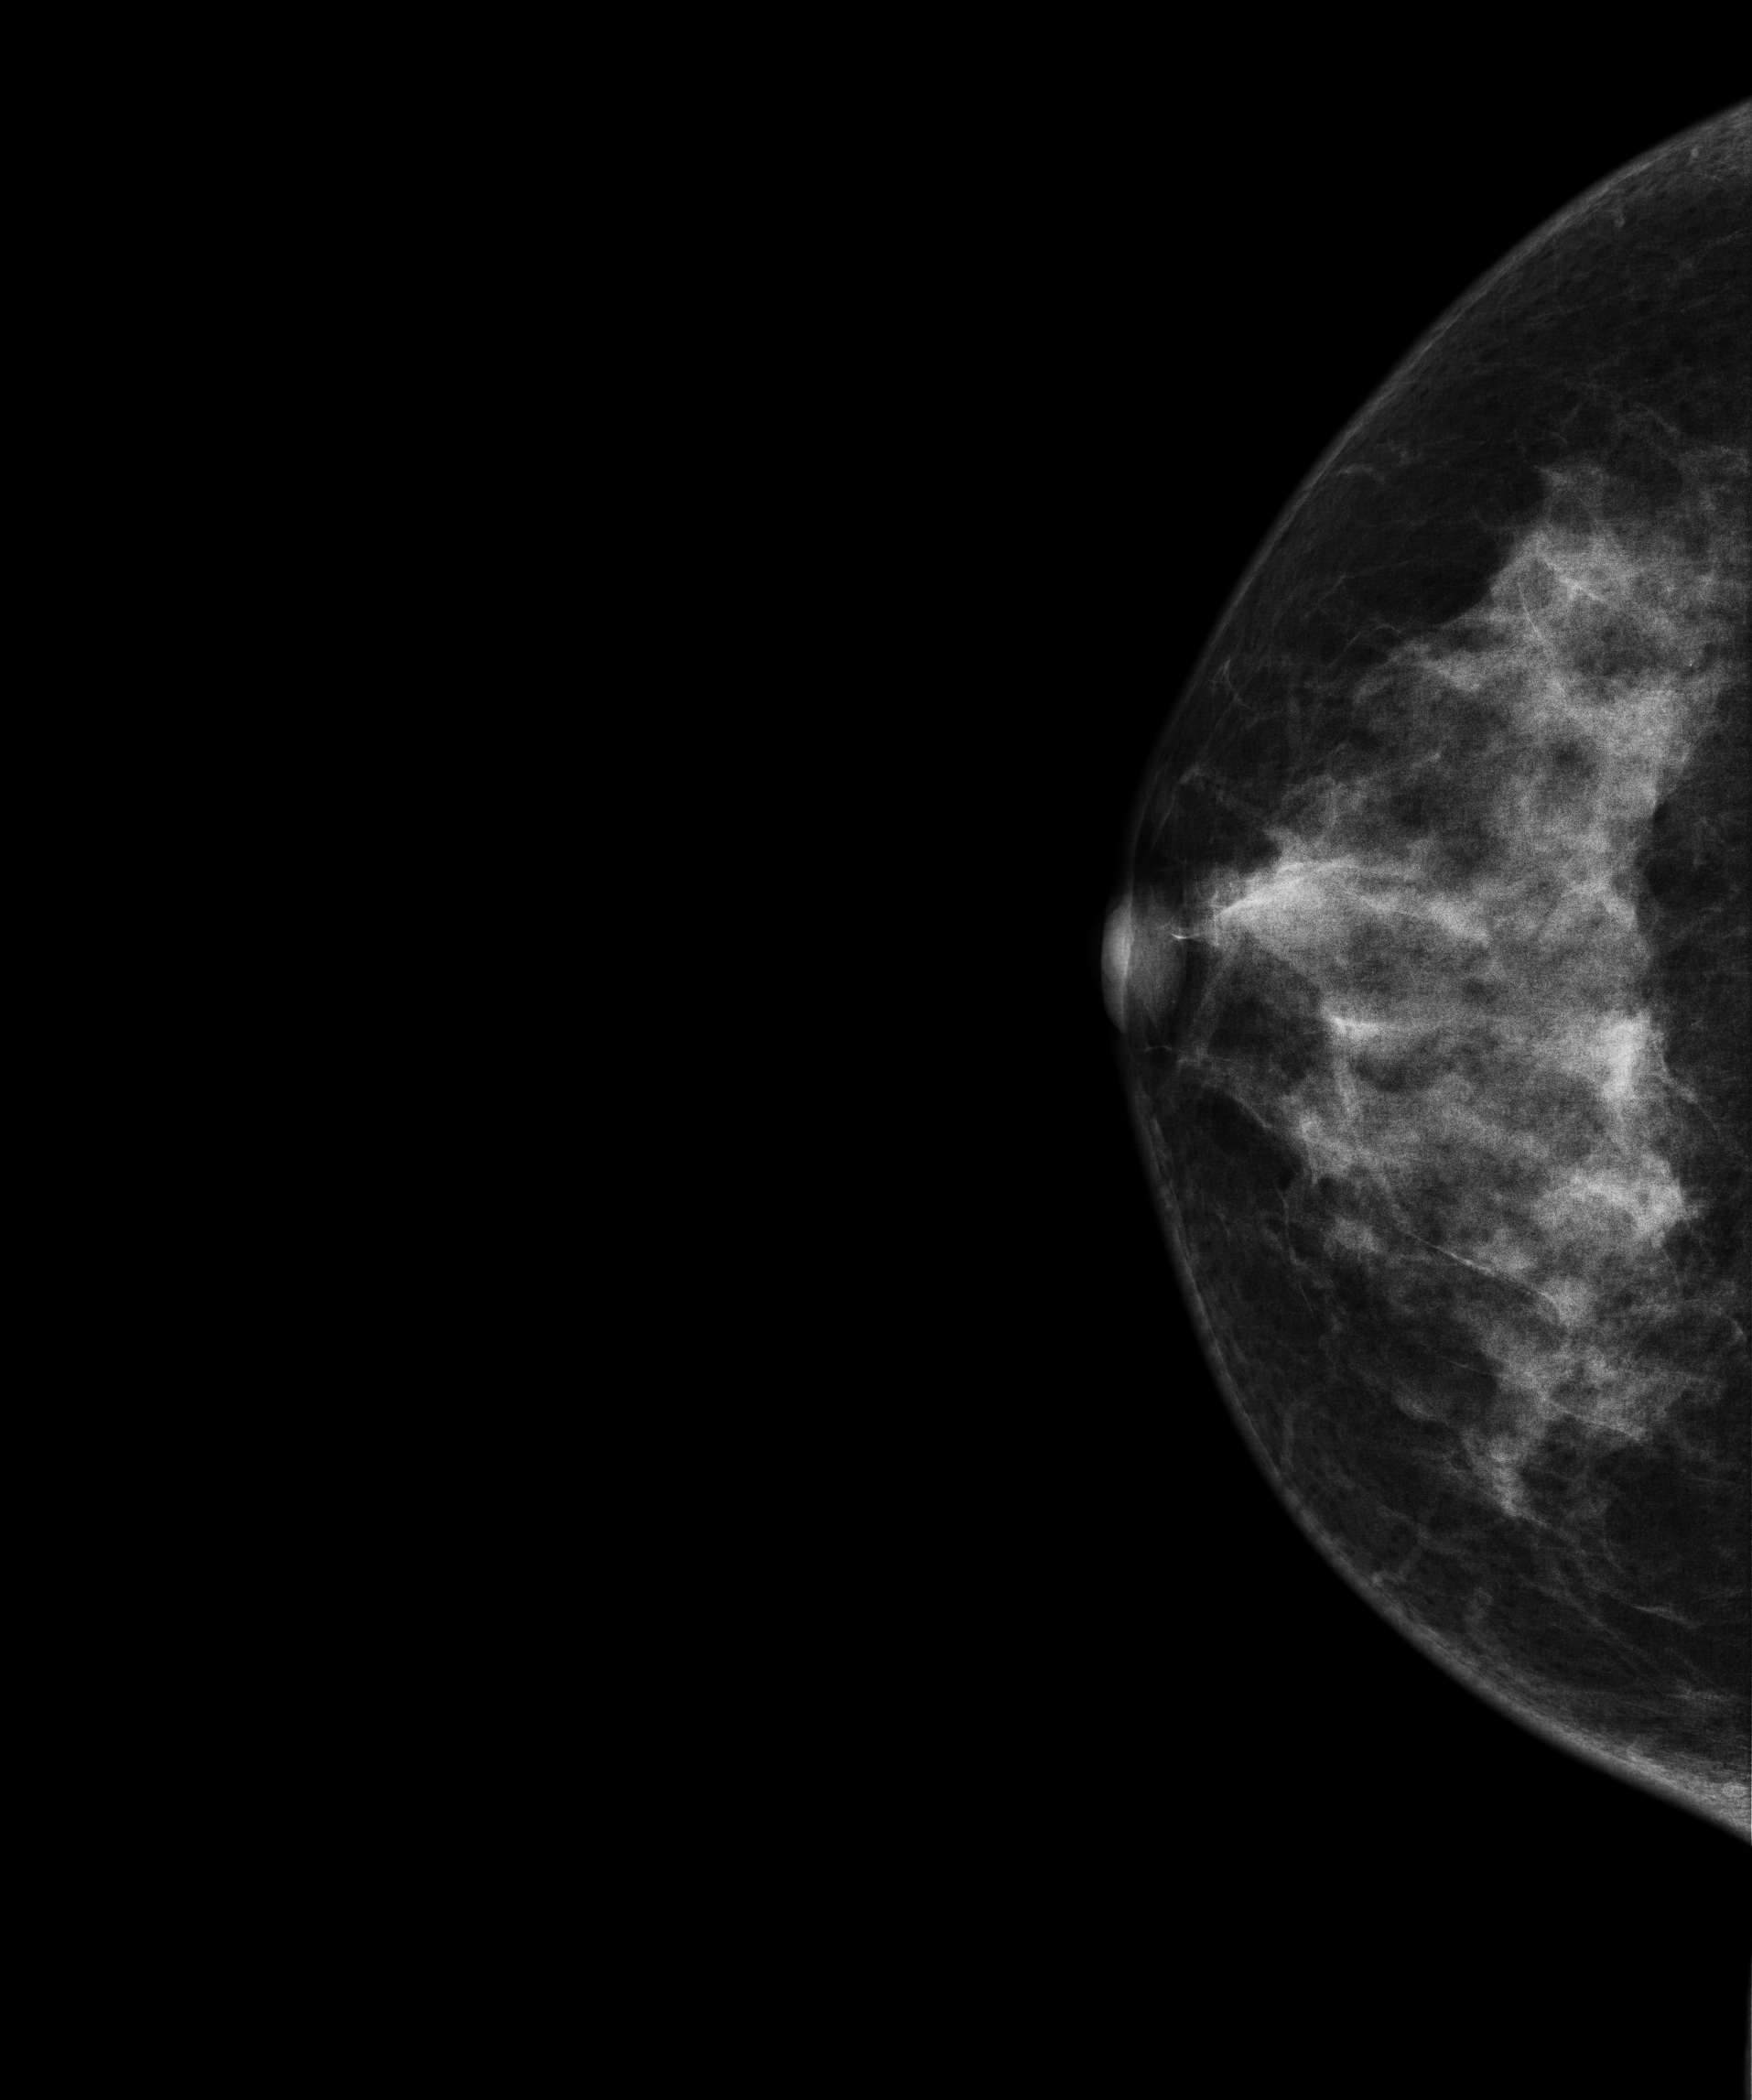
Mammogram — right CC. 37 y/o patient.
This breast has a mass, histologically confirmed benign.